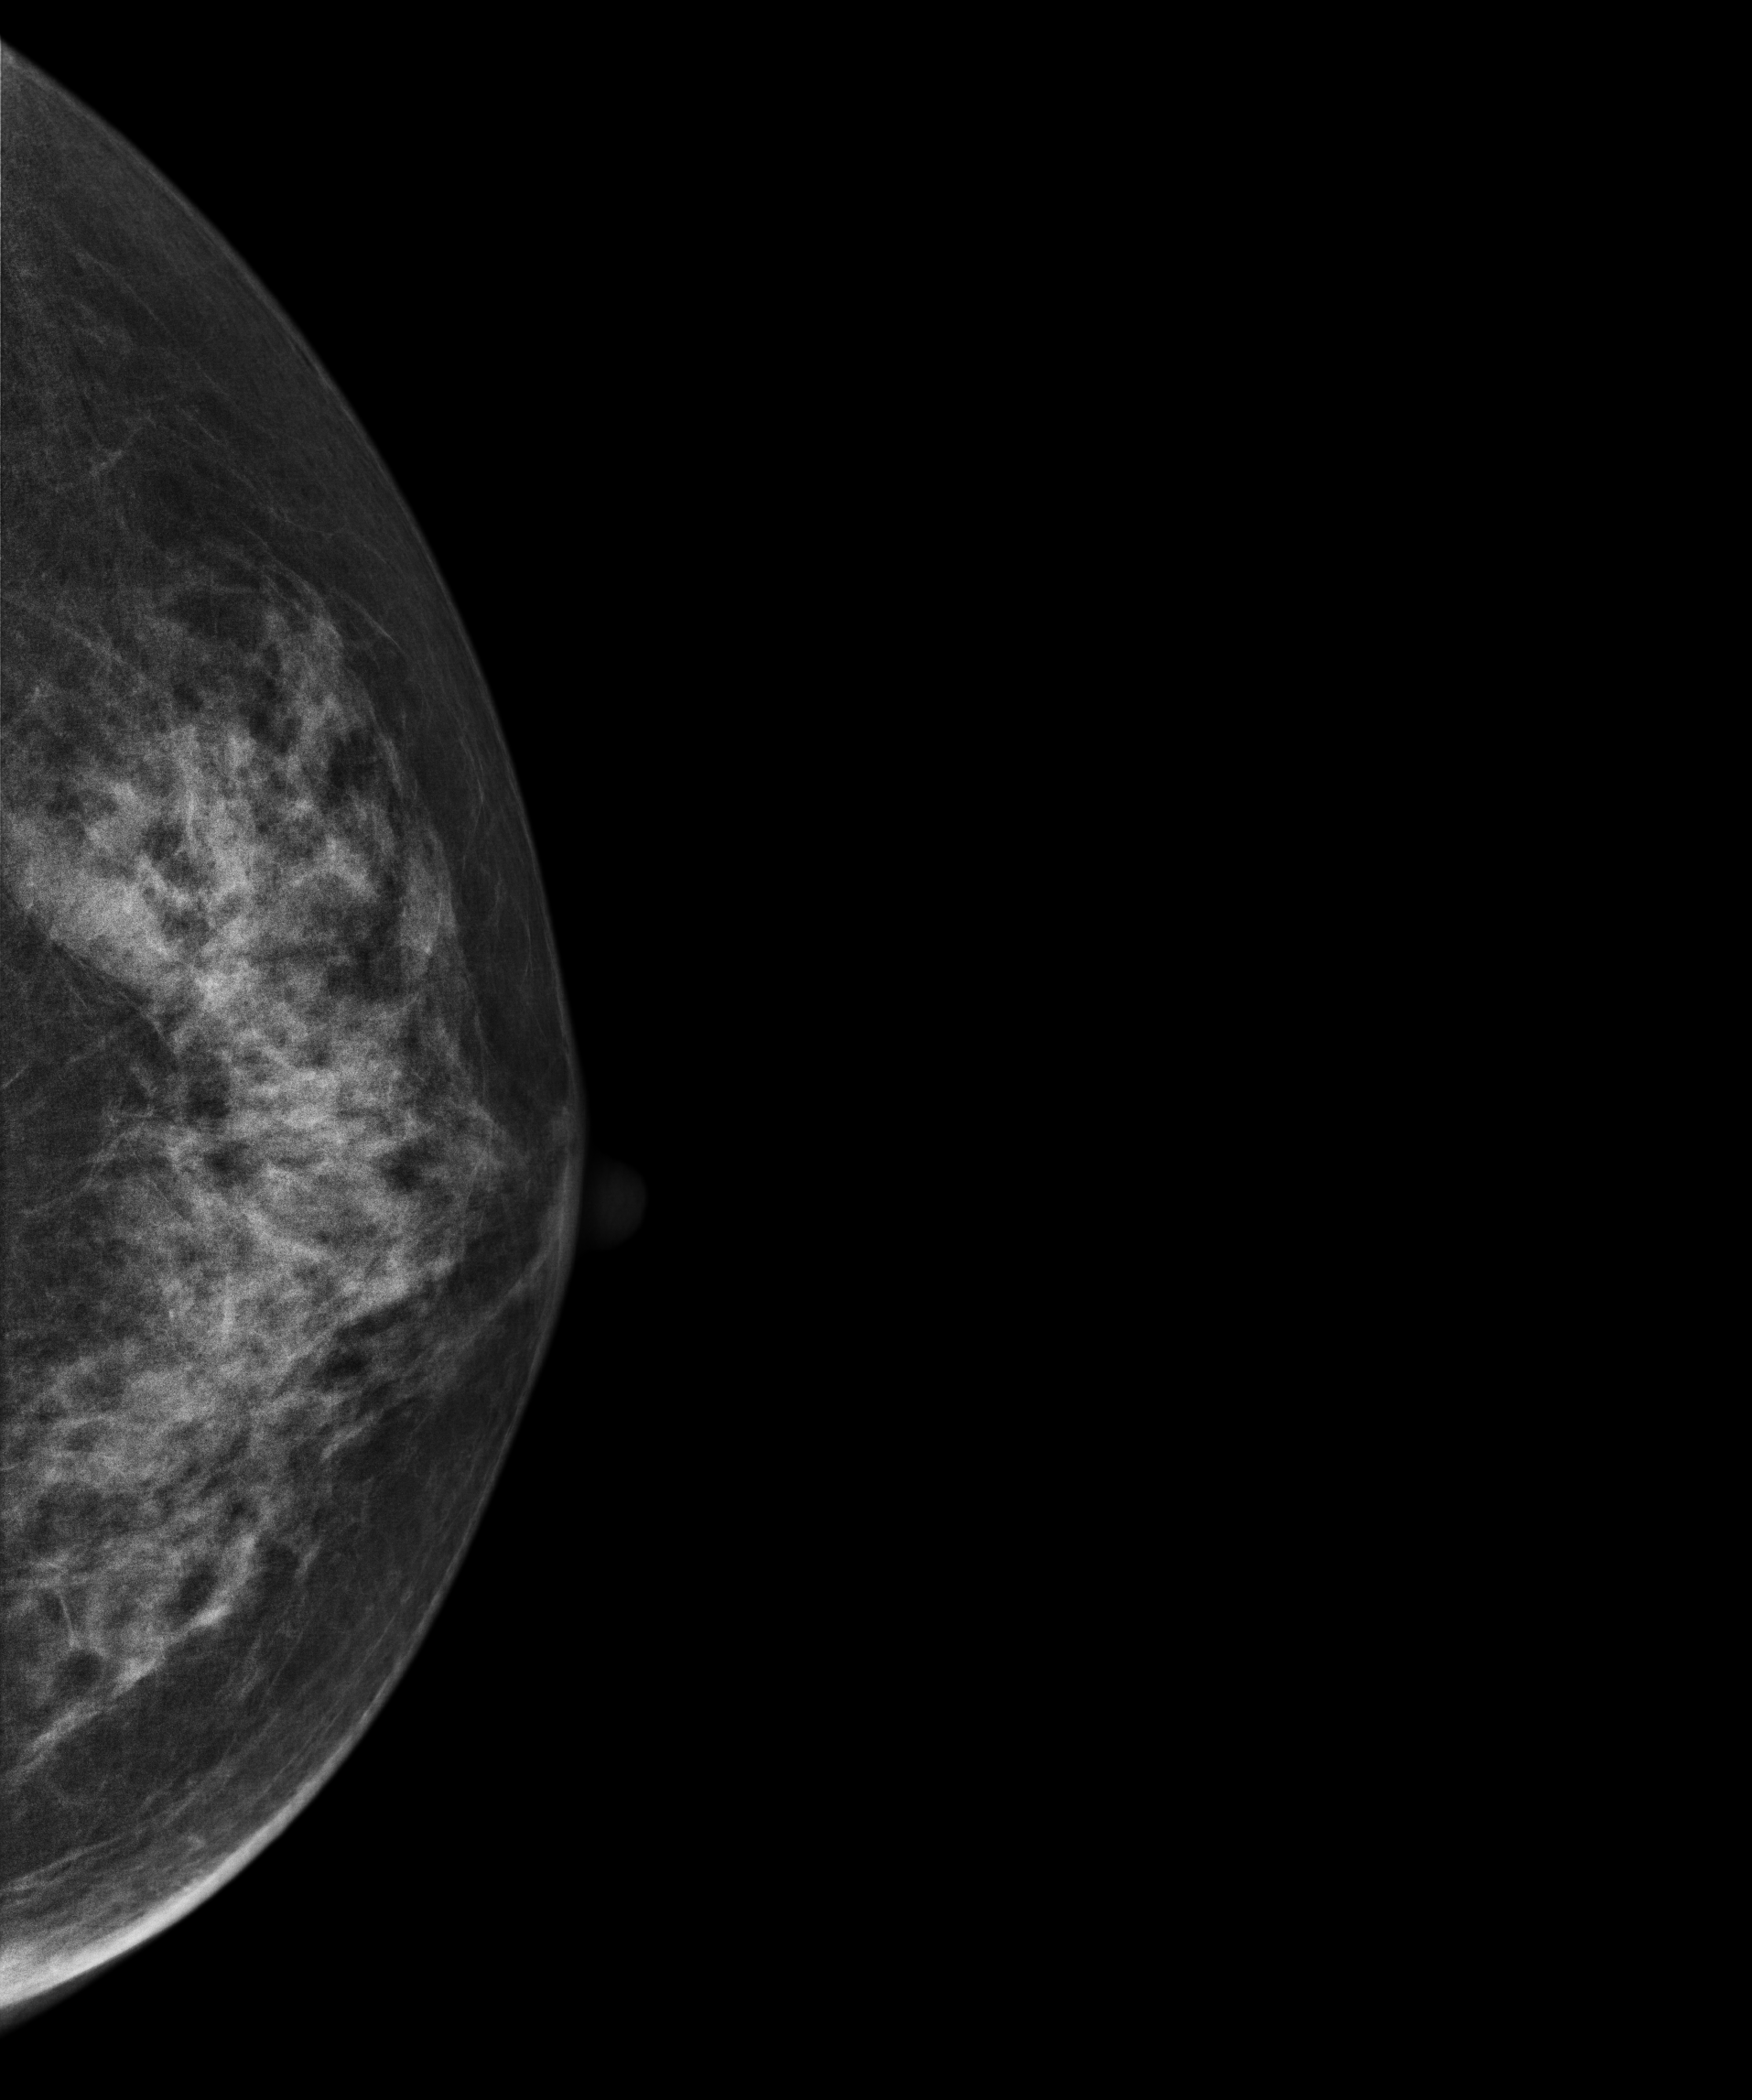
Mammogram, left breast, CC view. 74-year-old patient.
Contralateral breast — no documented abnormality on this side.